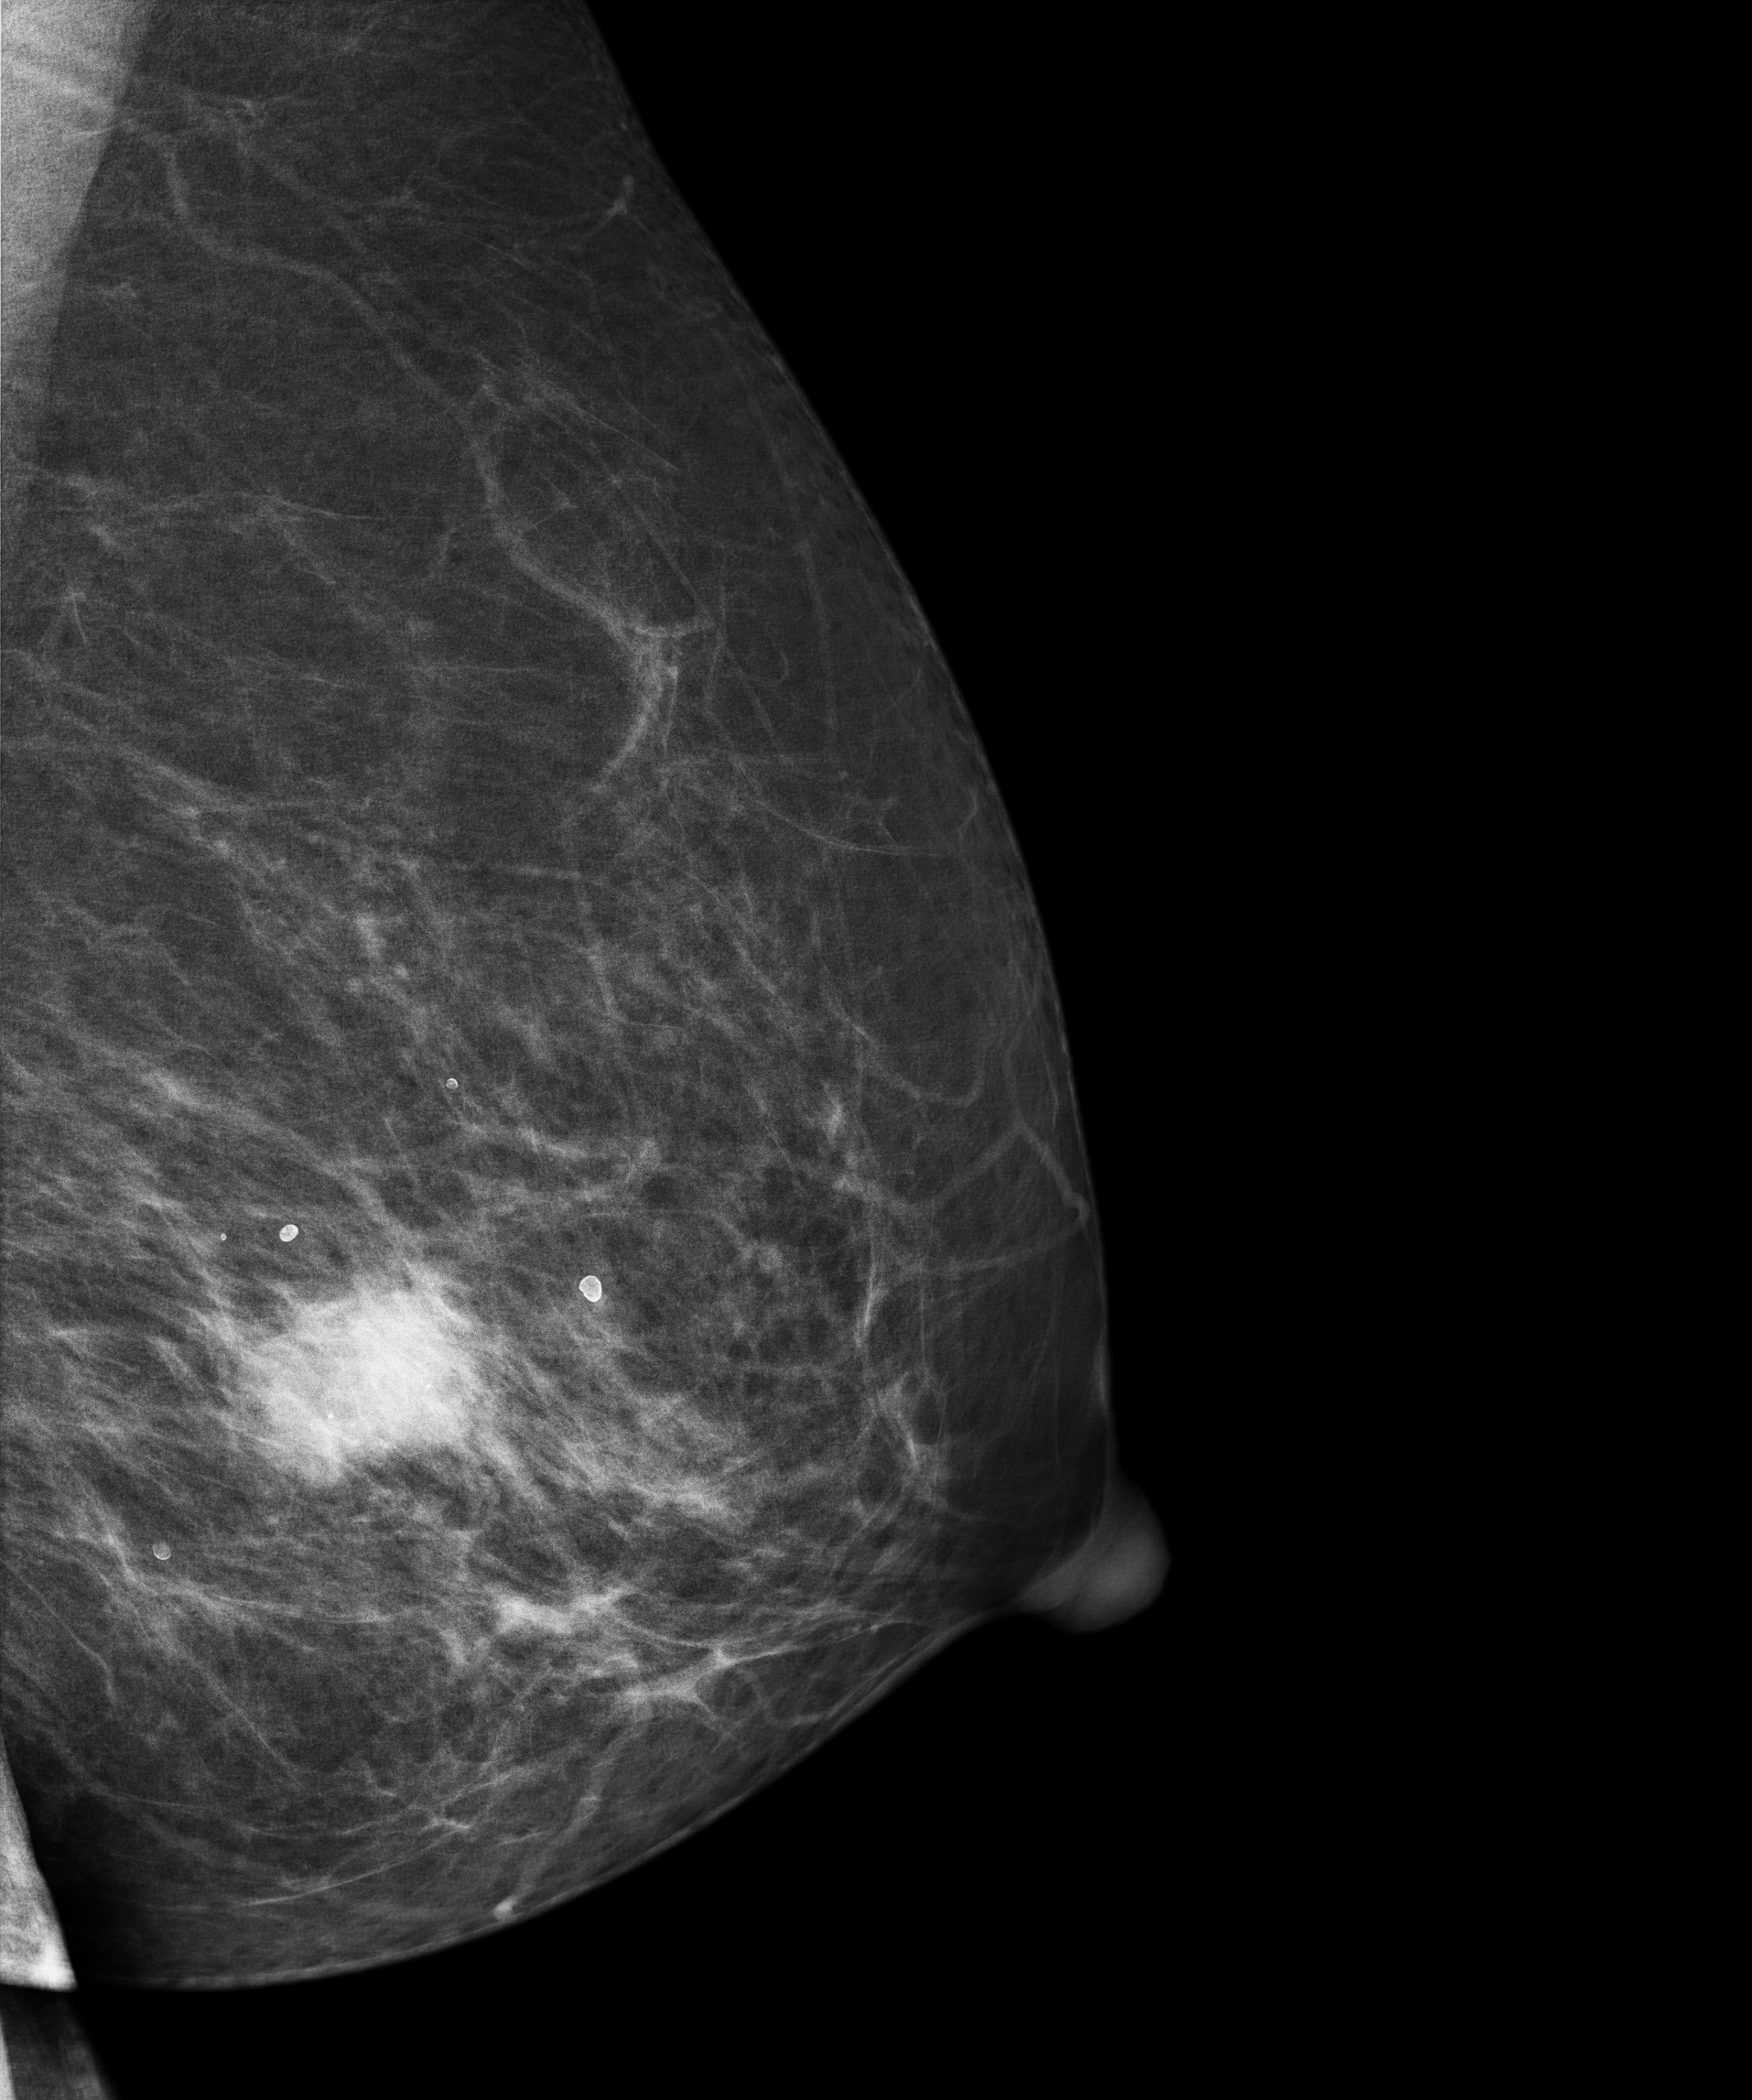
Left-breast mammogram, medio-lateral oblique. Patient age 65.
This breast has a mass, biopsy-confirmed malignant.